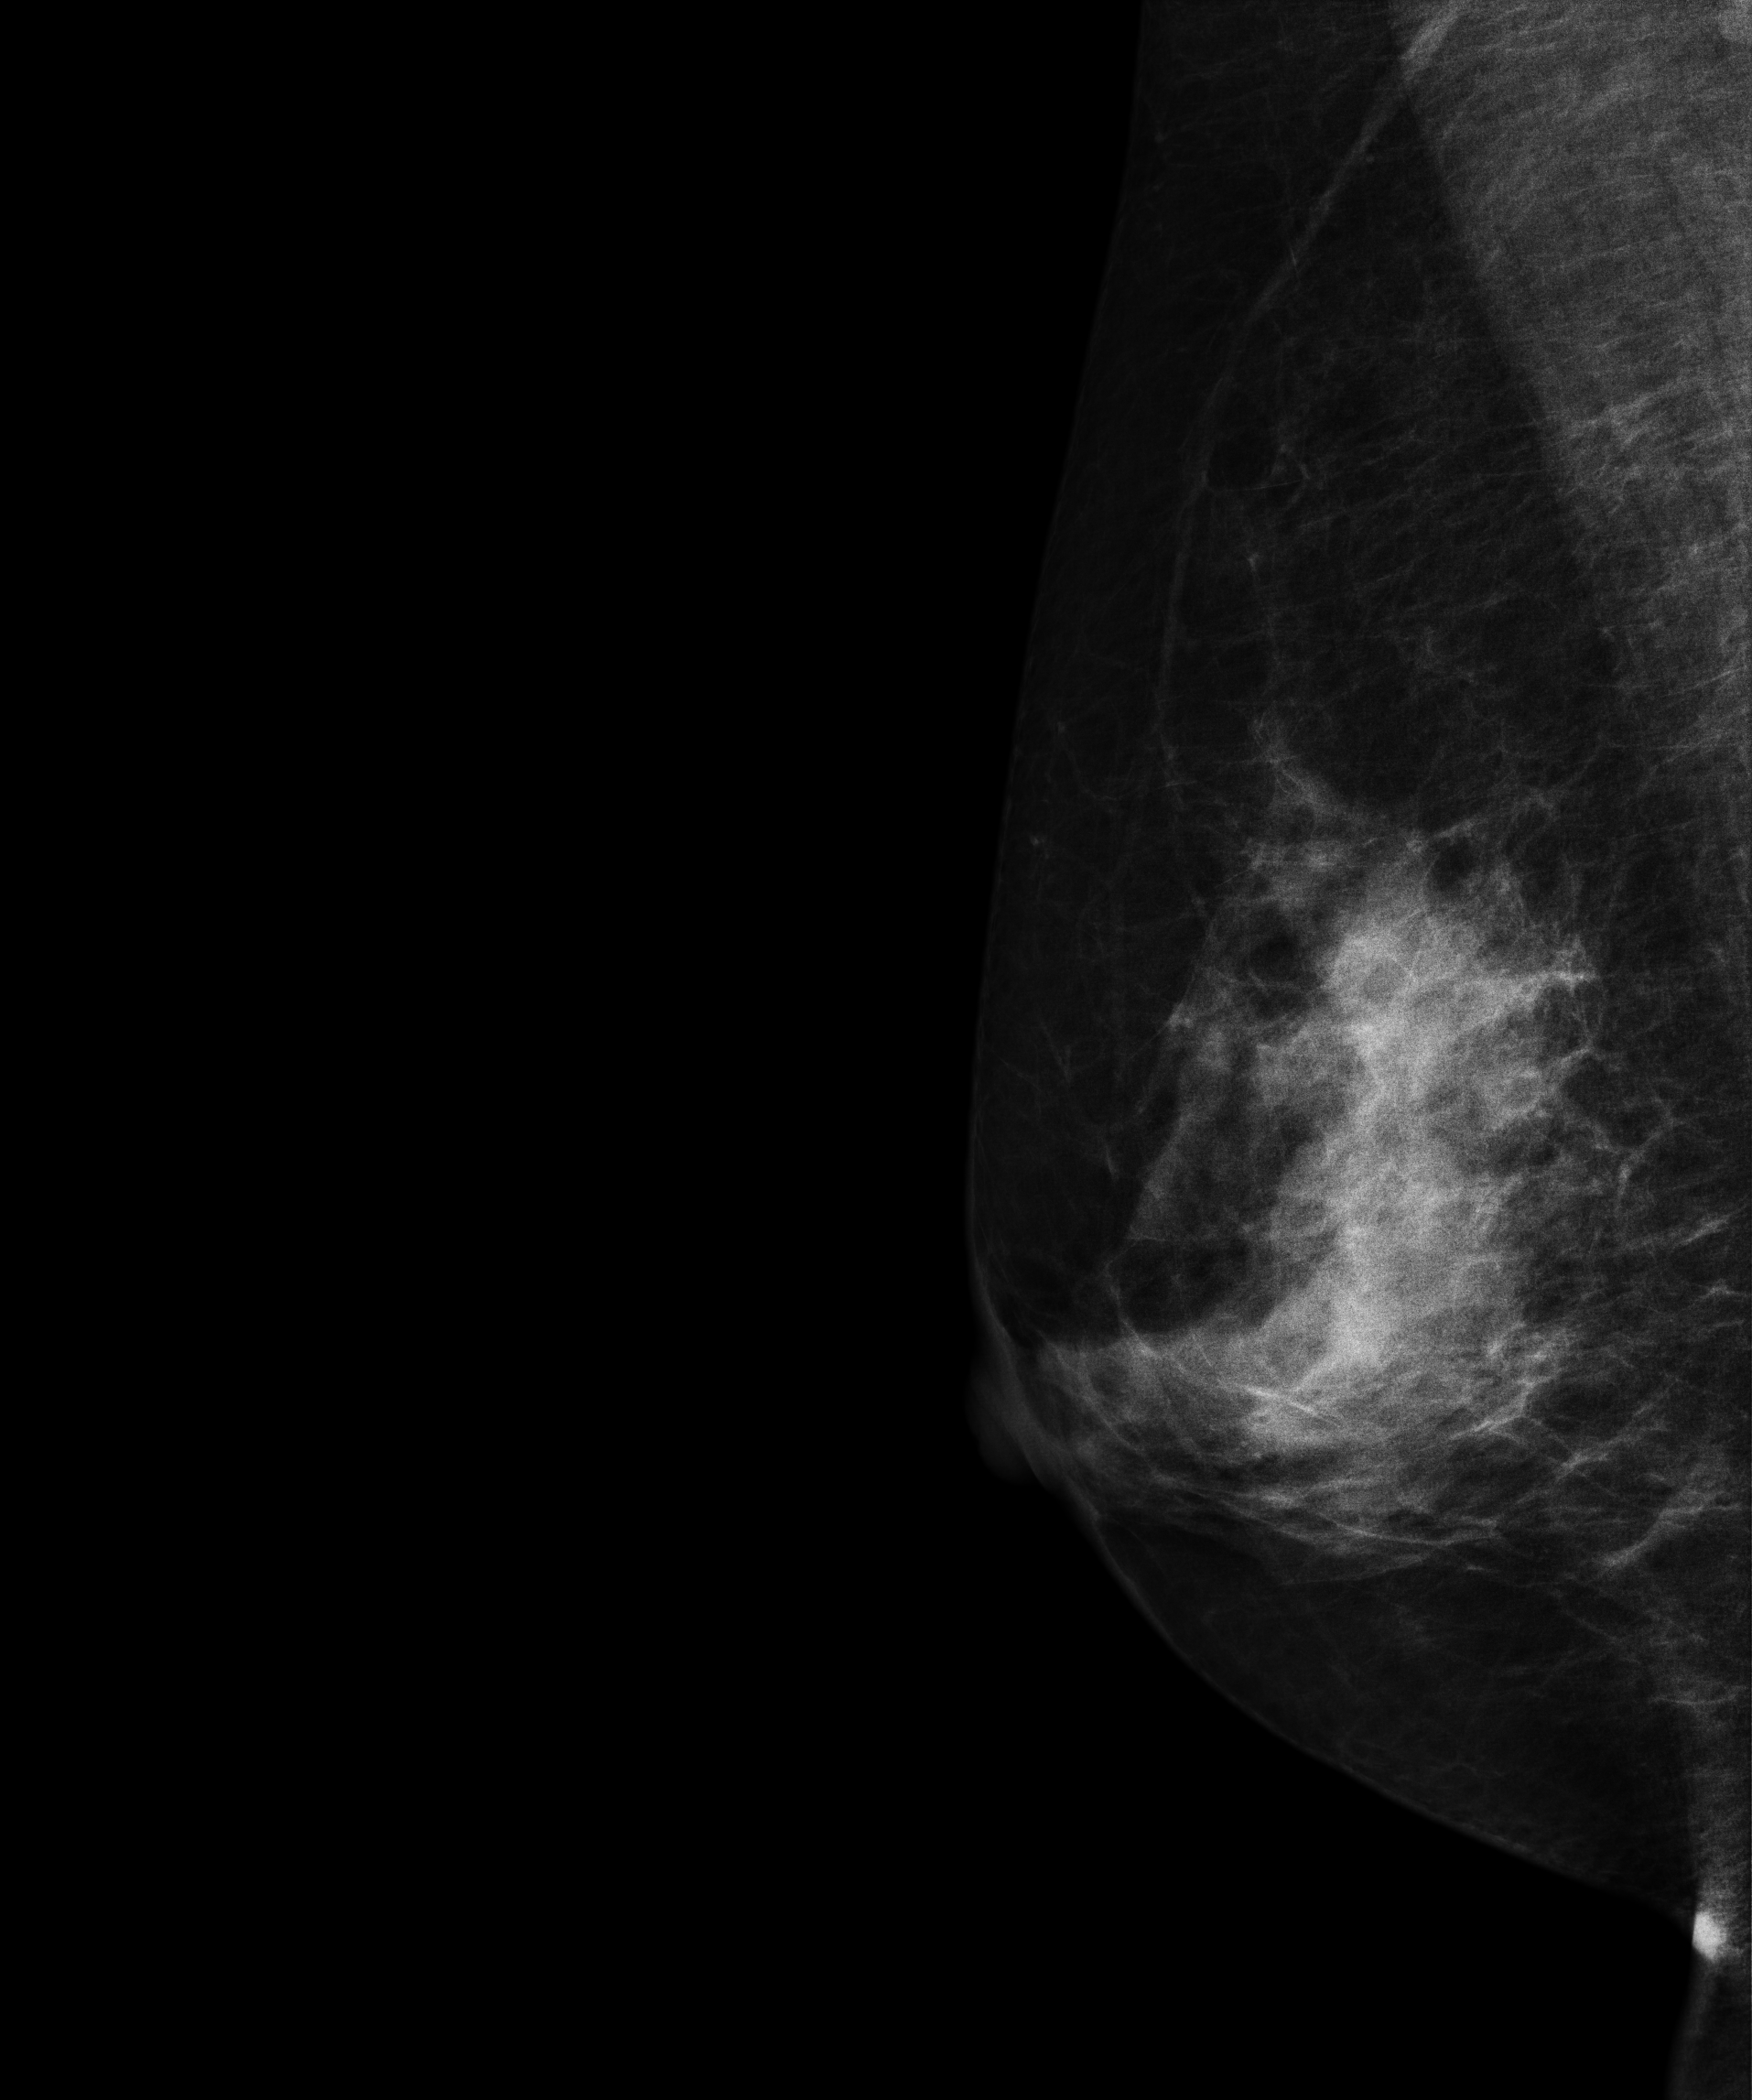
Digital mammography. Right breast, MLO projection. Patient age 50.
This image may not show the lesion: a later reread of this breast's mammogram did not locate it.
This breast has a mass, pathology-confirmed benign.